Left-breast mammogram, medio-lateral oblique. 43 y/o patient.
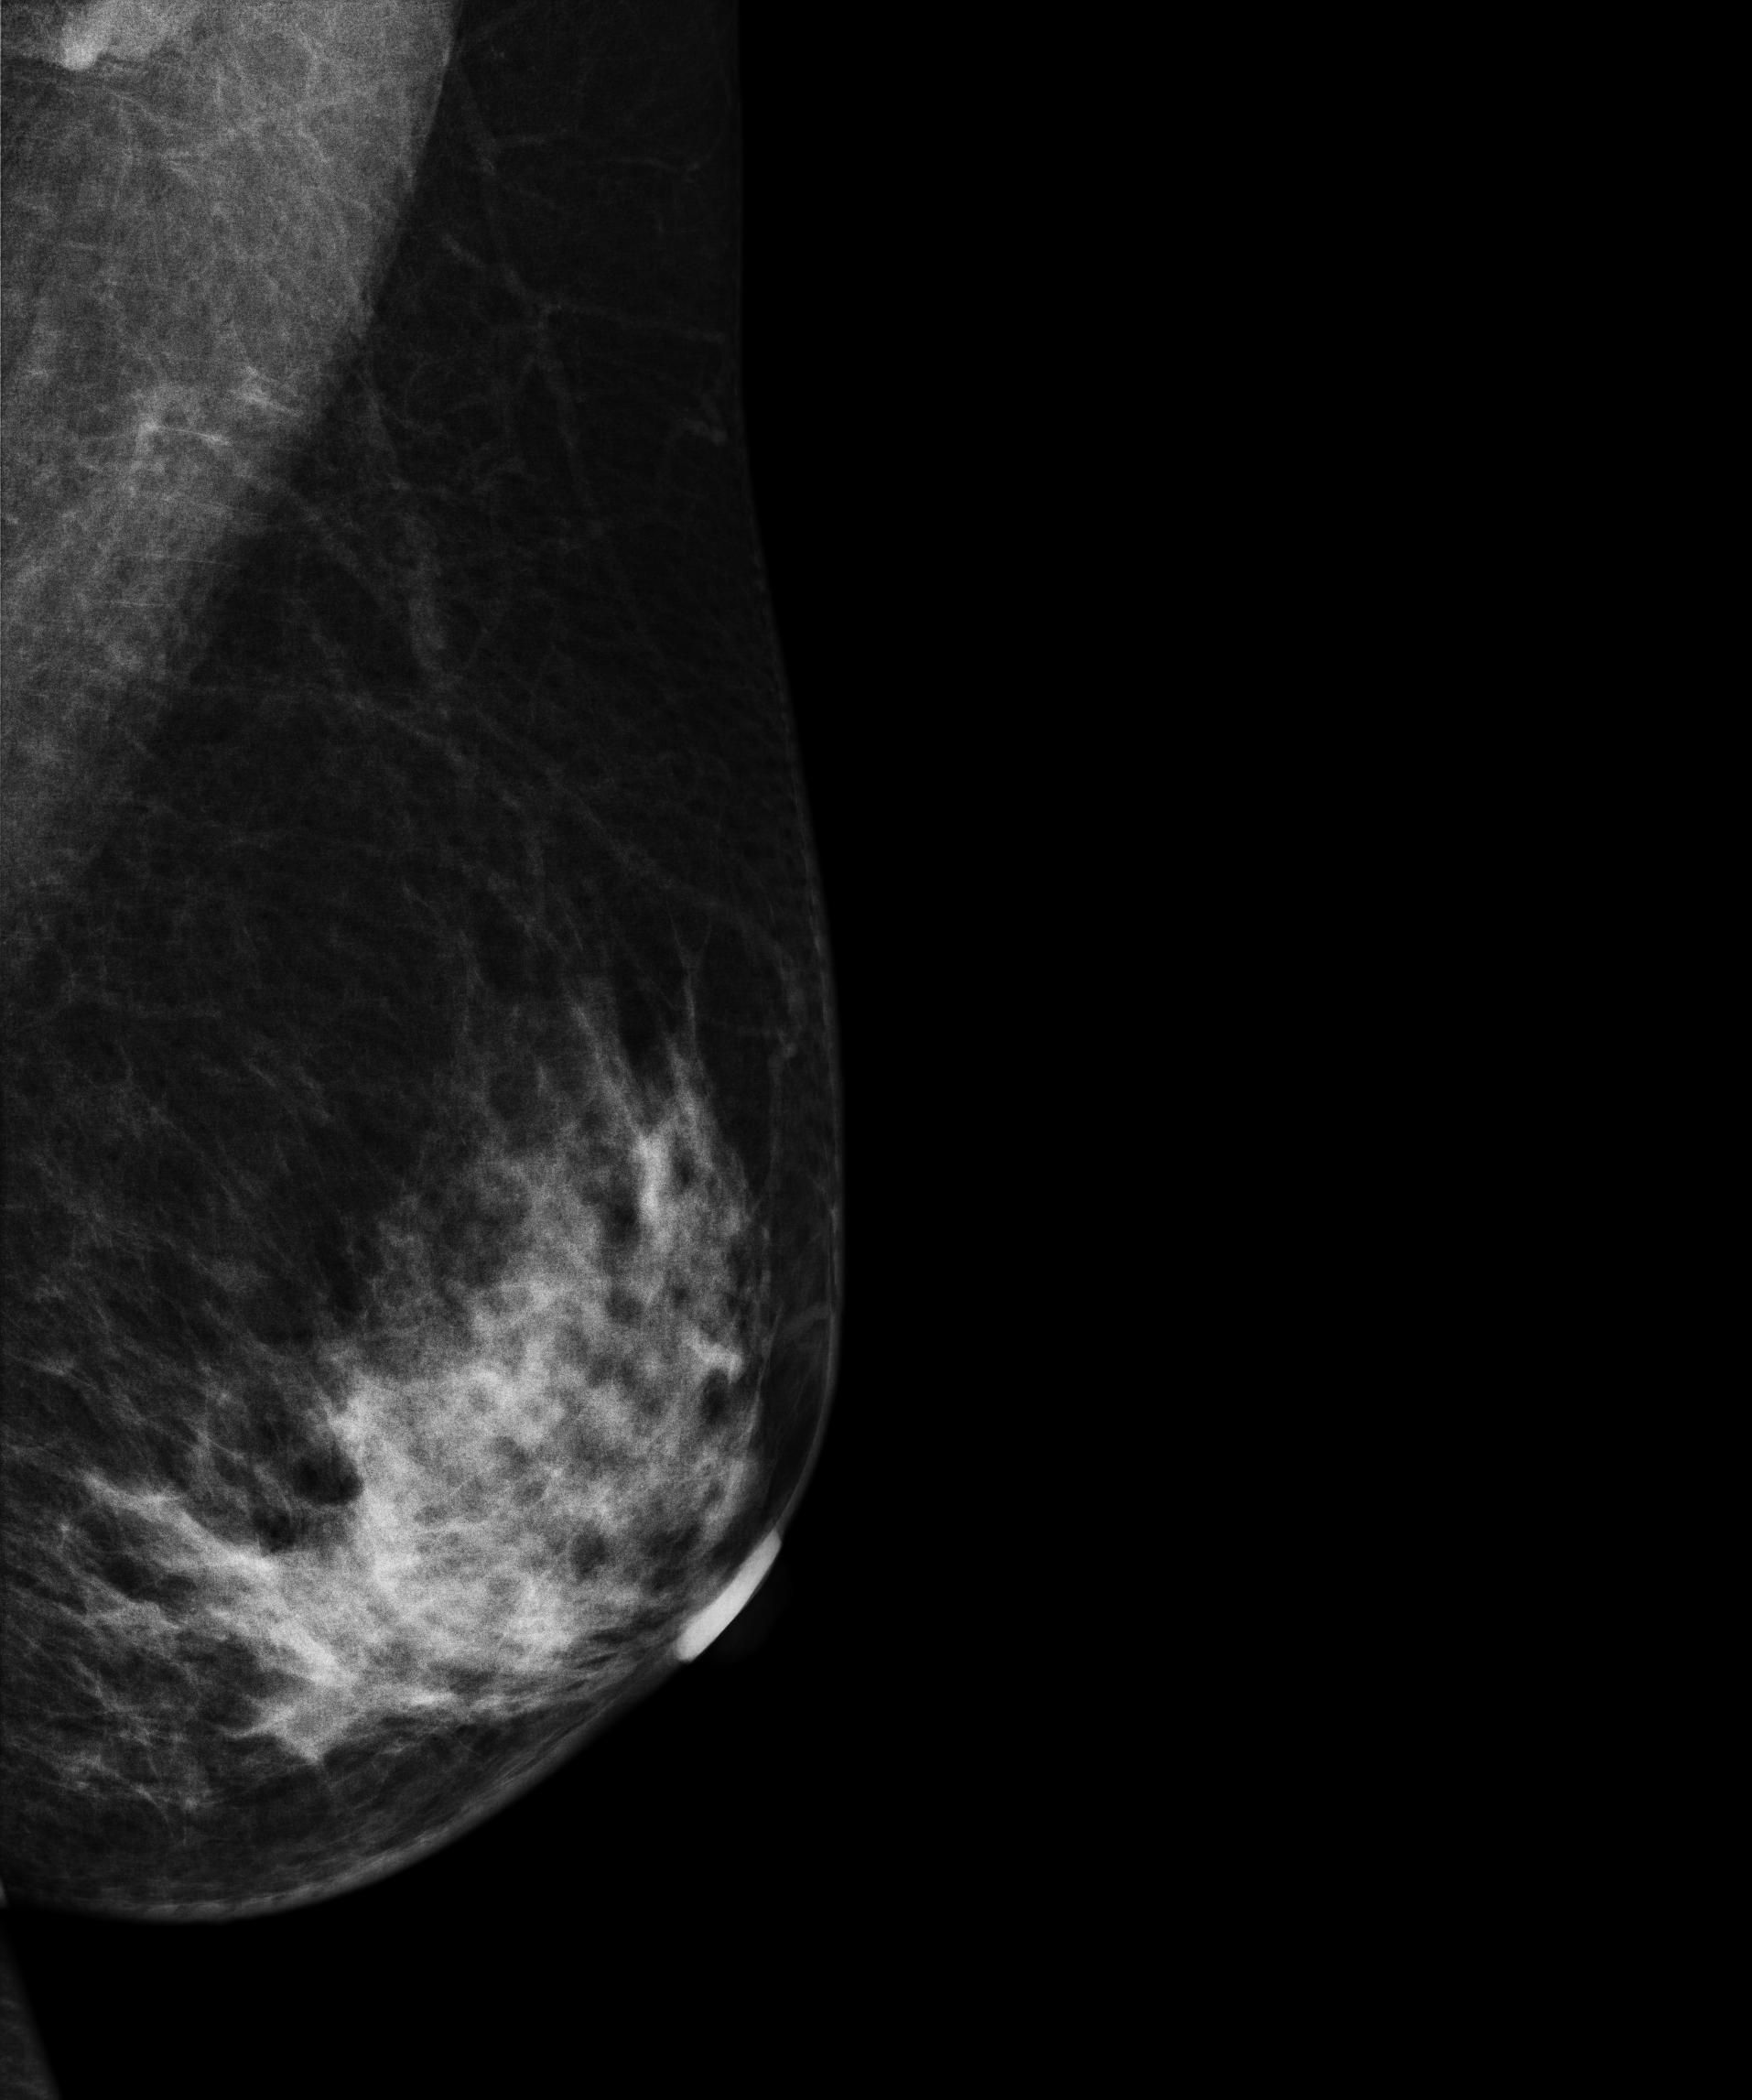
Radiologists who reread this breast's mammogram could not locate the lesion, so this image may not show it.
This breast has a mass, histologically confirmed malignant. Molecular subtype: triple-negative.